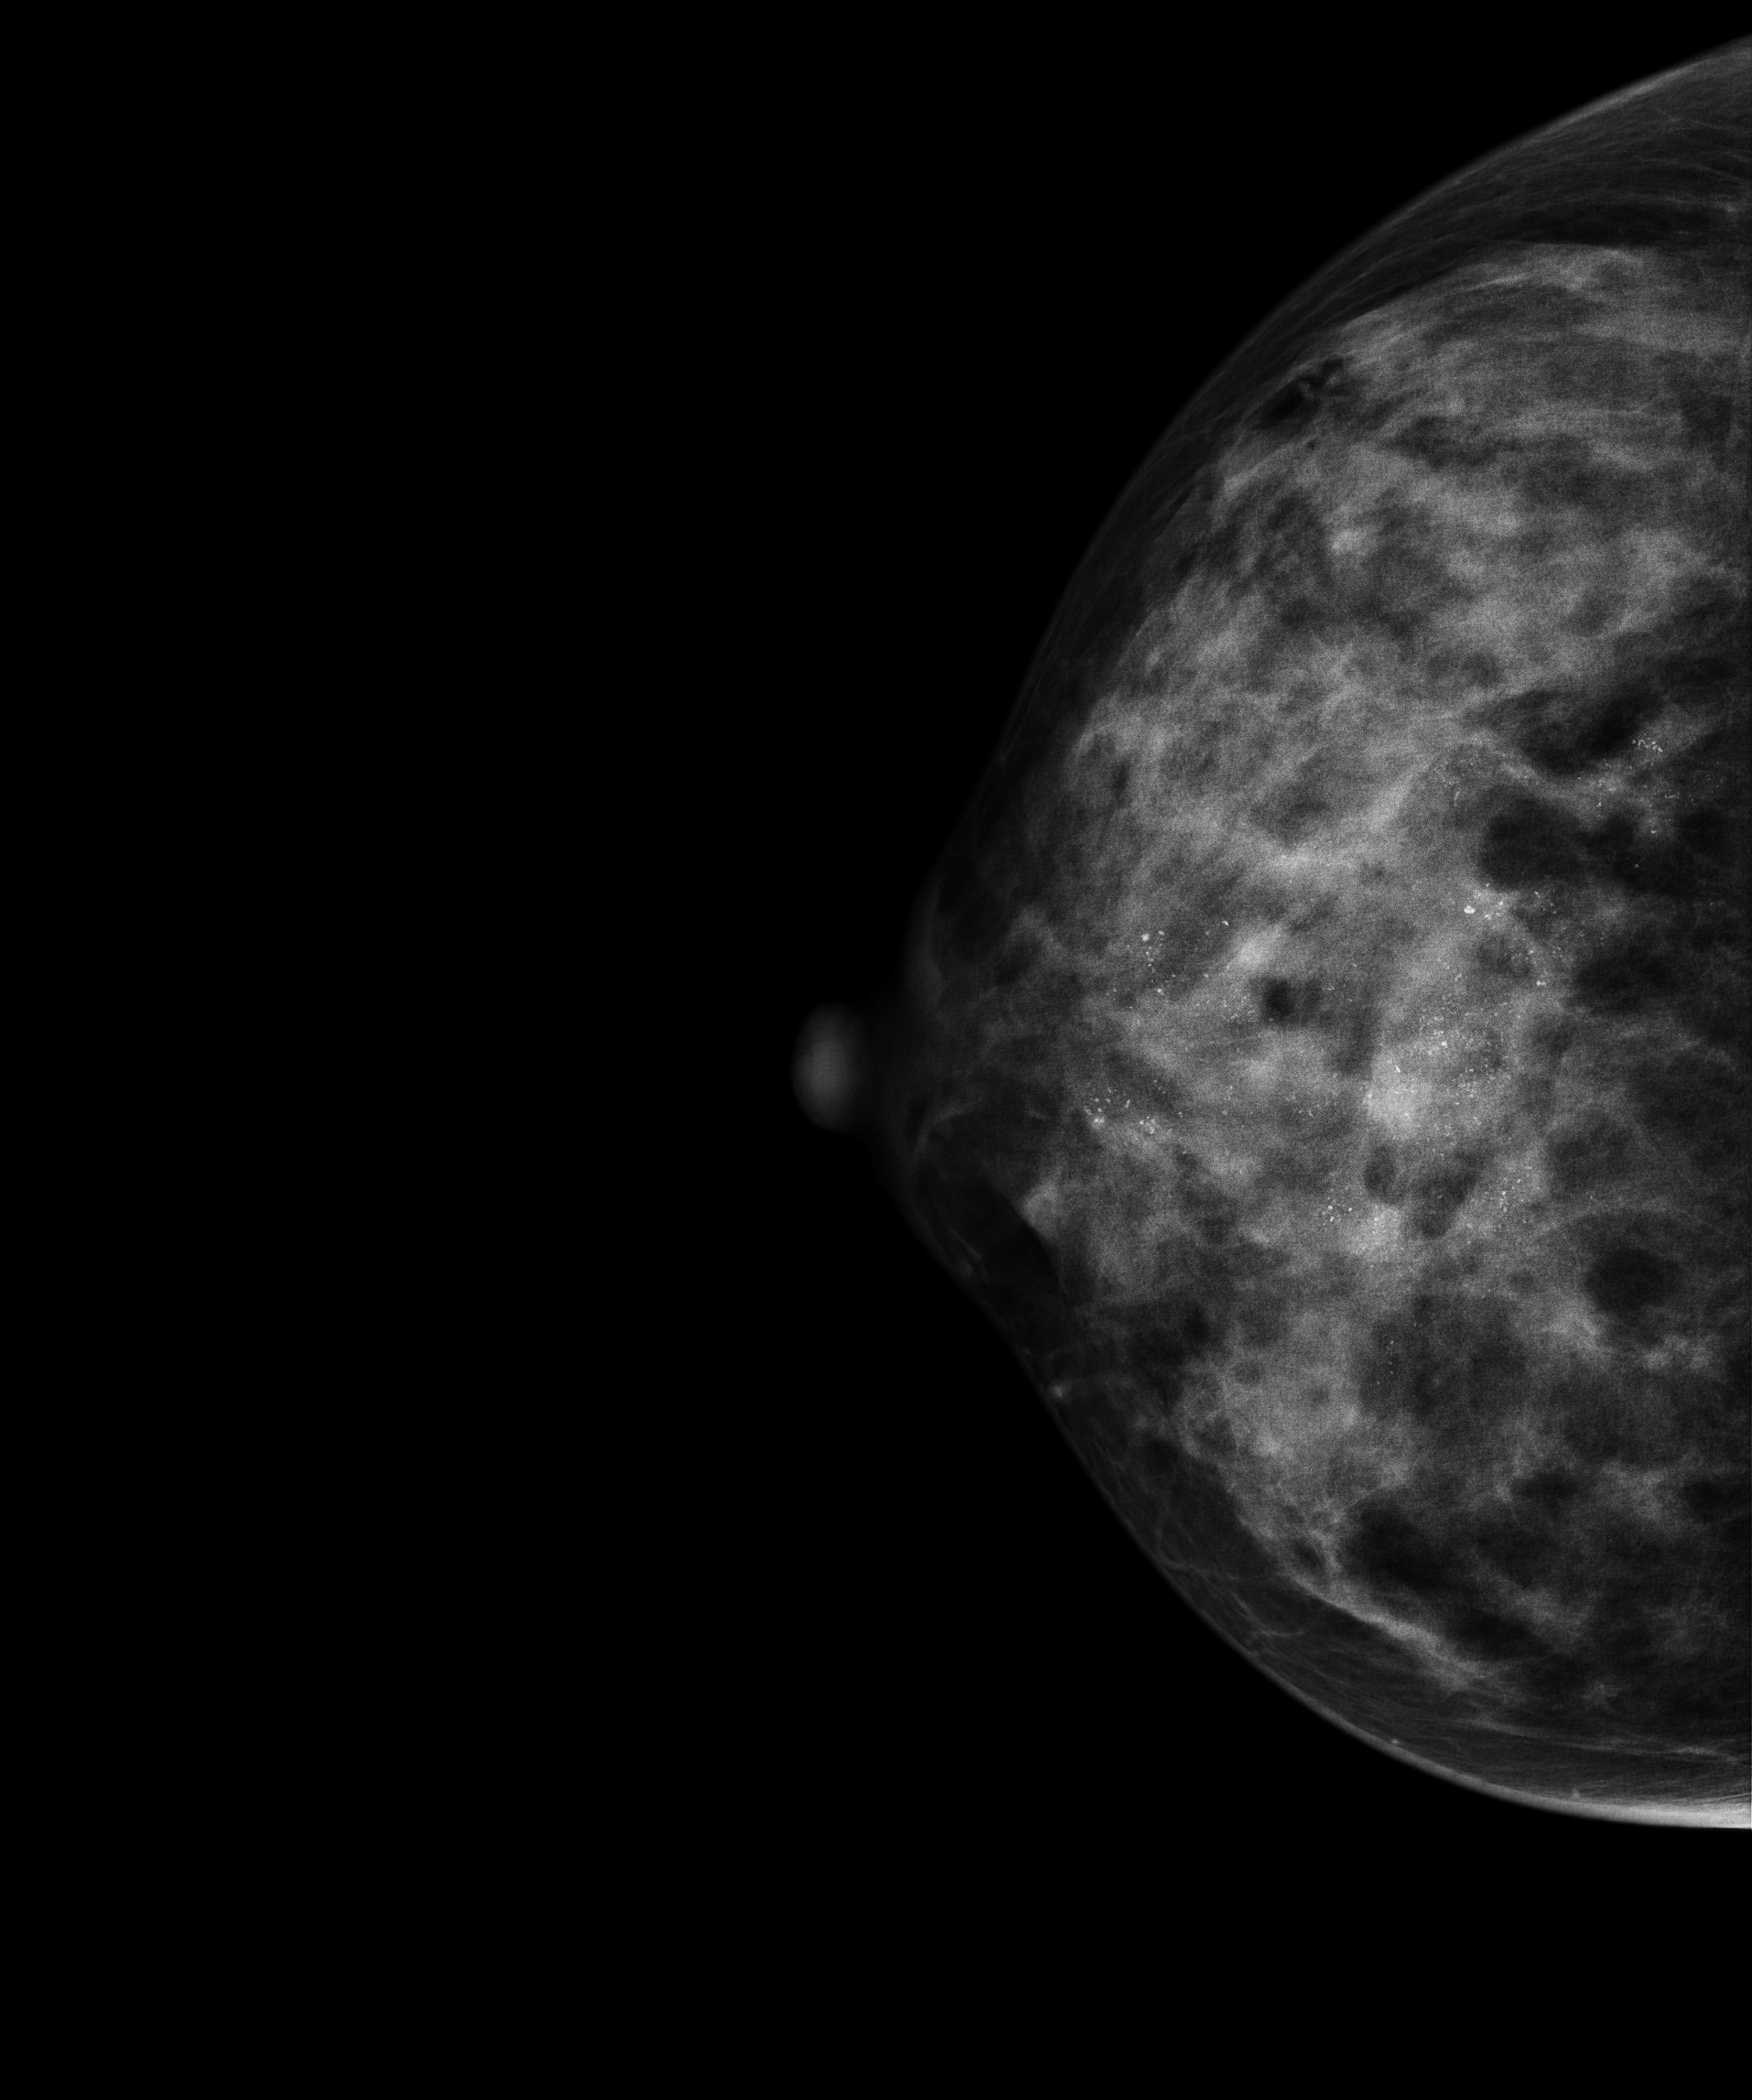
Mammogram, right breast, CC view. Patient age 34.
This breast has calcifications, biopsy-confirmed malignant. Molecular subtype: HER2-enriched.